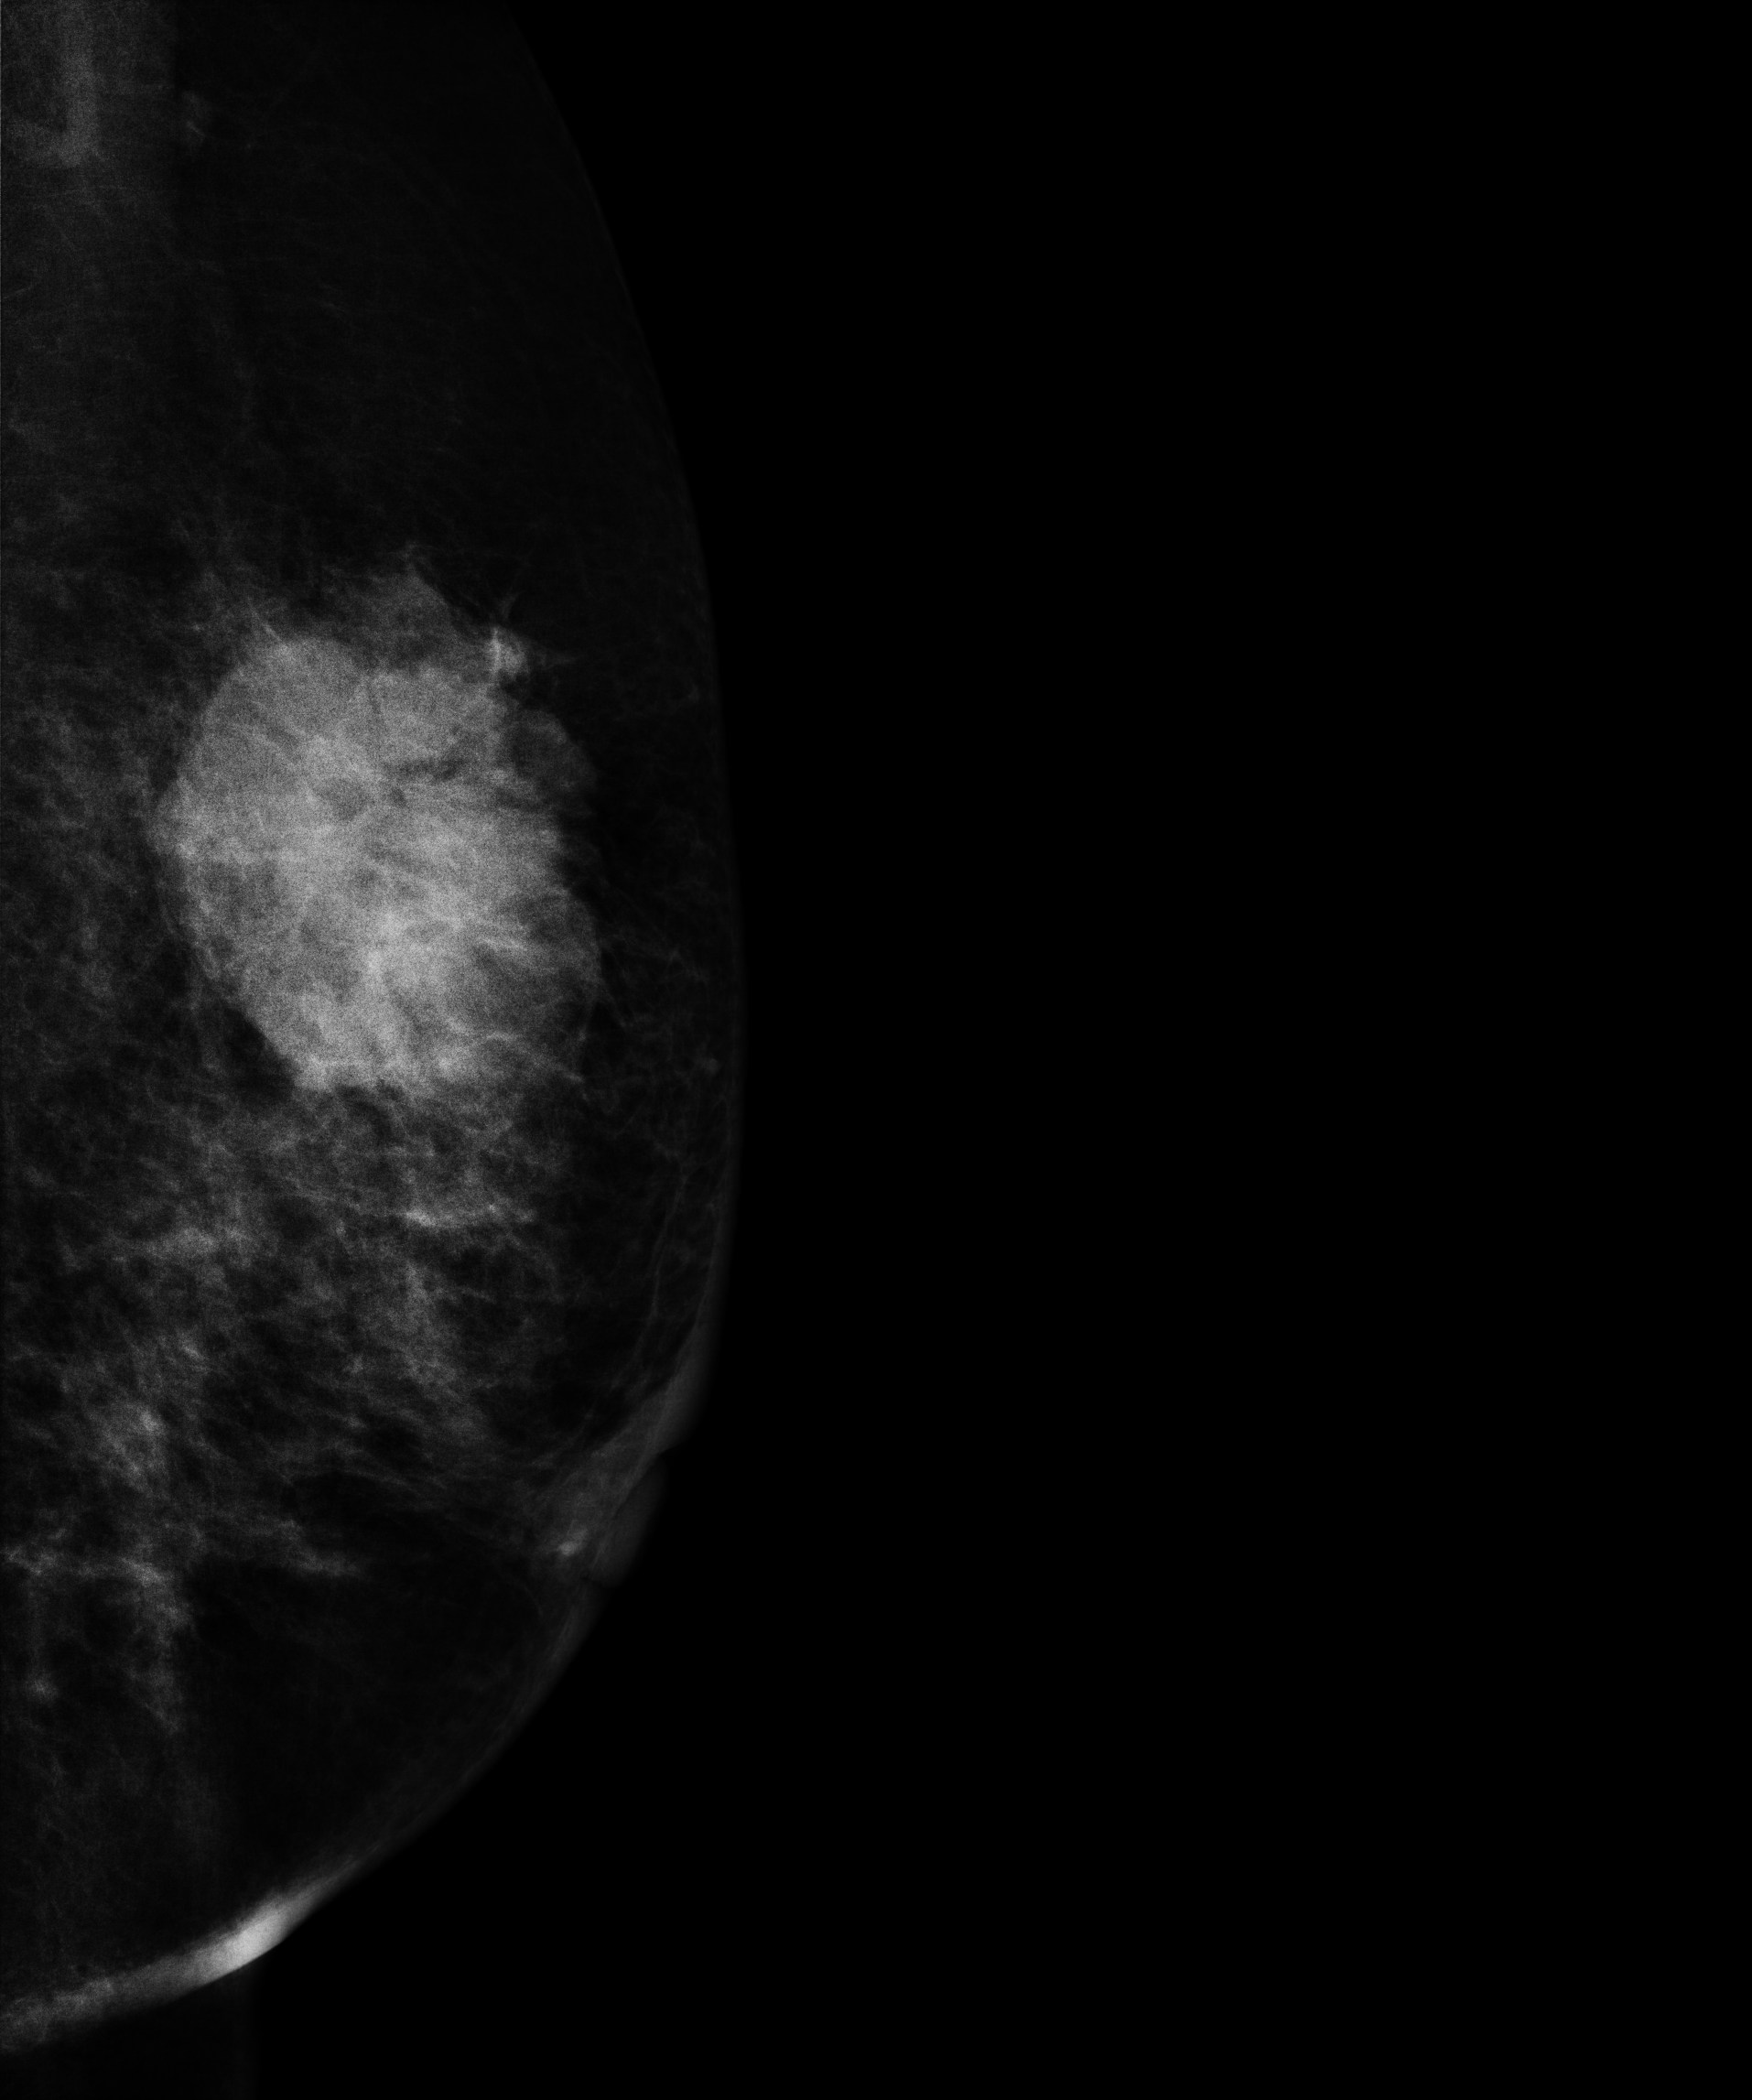
Medio-lateral oblique mammogram of the left breast. 57-year-old patient.
This breast has a mass, histologically confirmed malignant.